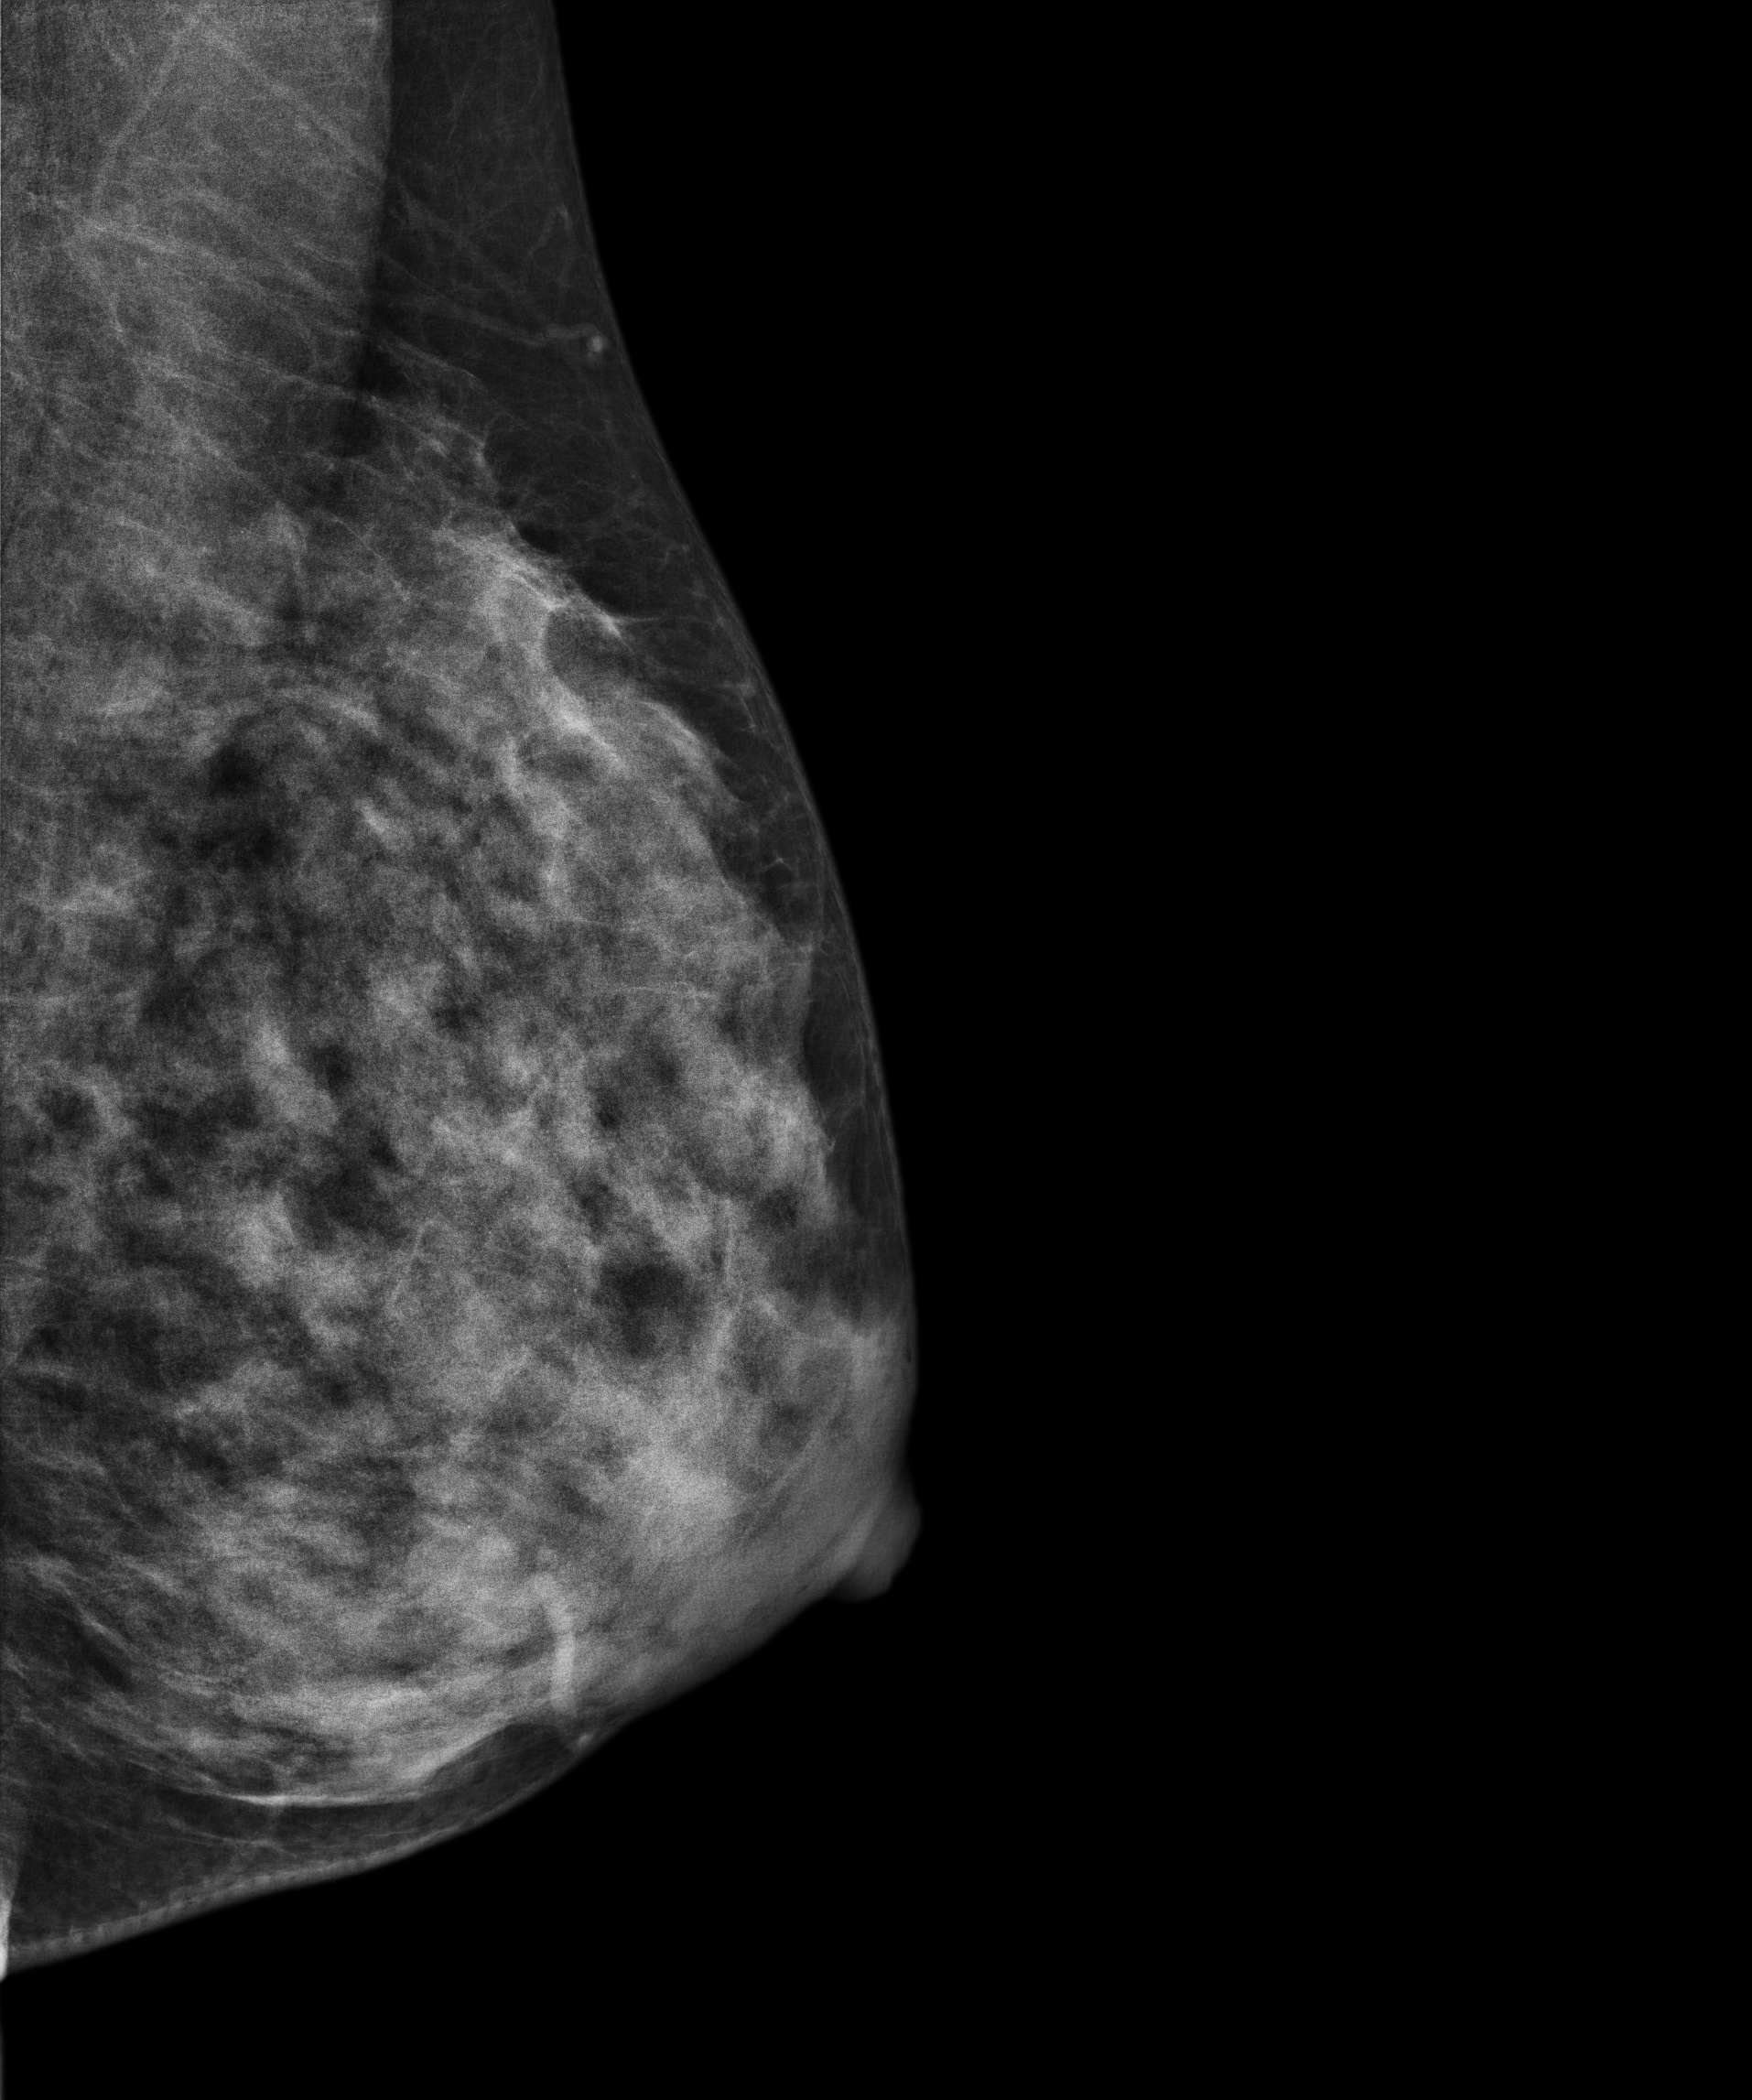
Digital mammography. Left breast, medio-lateral oblique projection. 40-year-old patient.
Contralateral breast — no documented abnormality on this side.